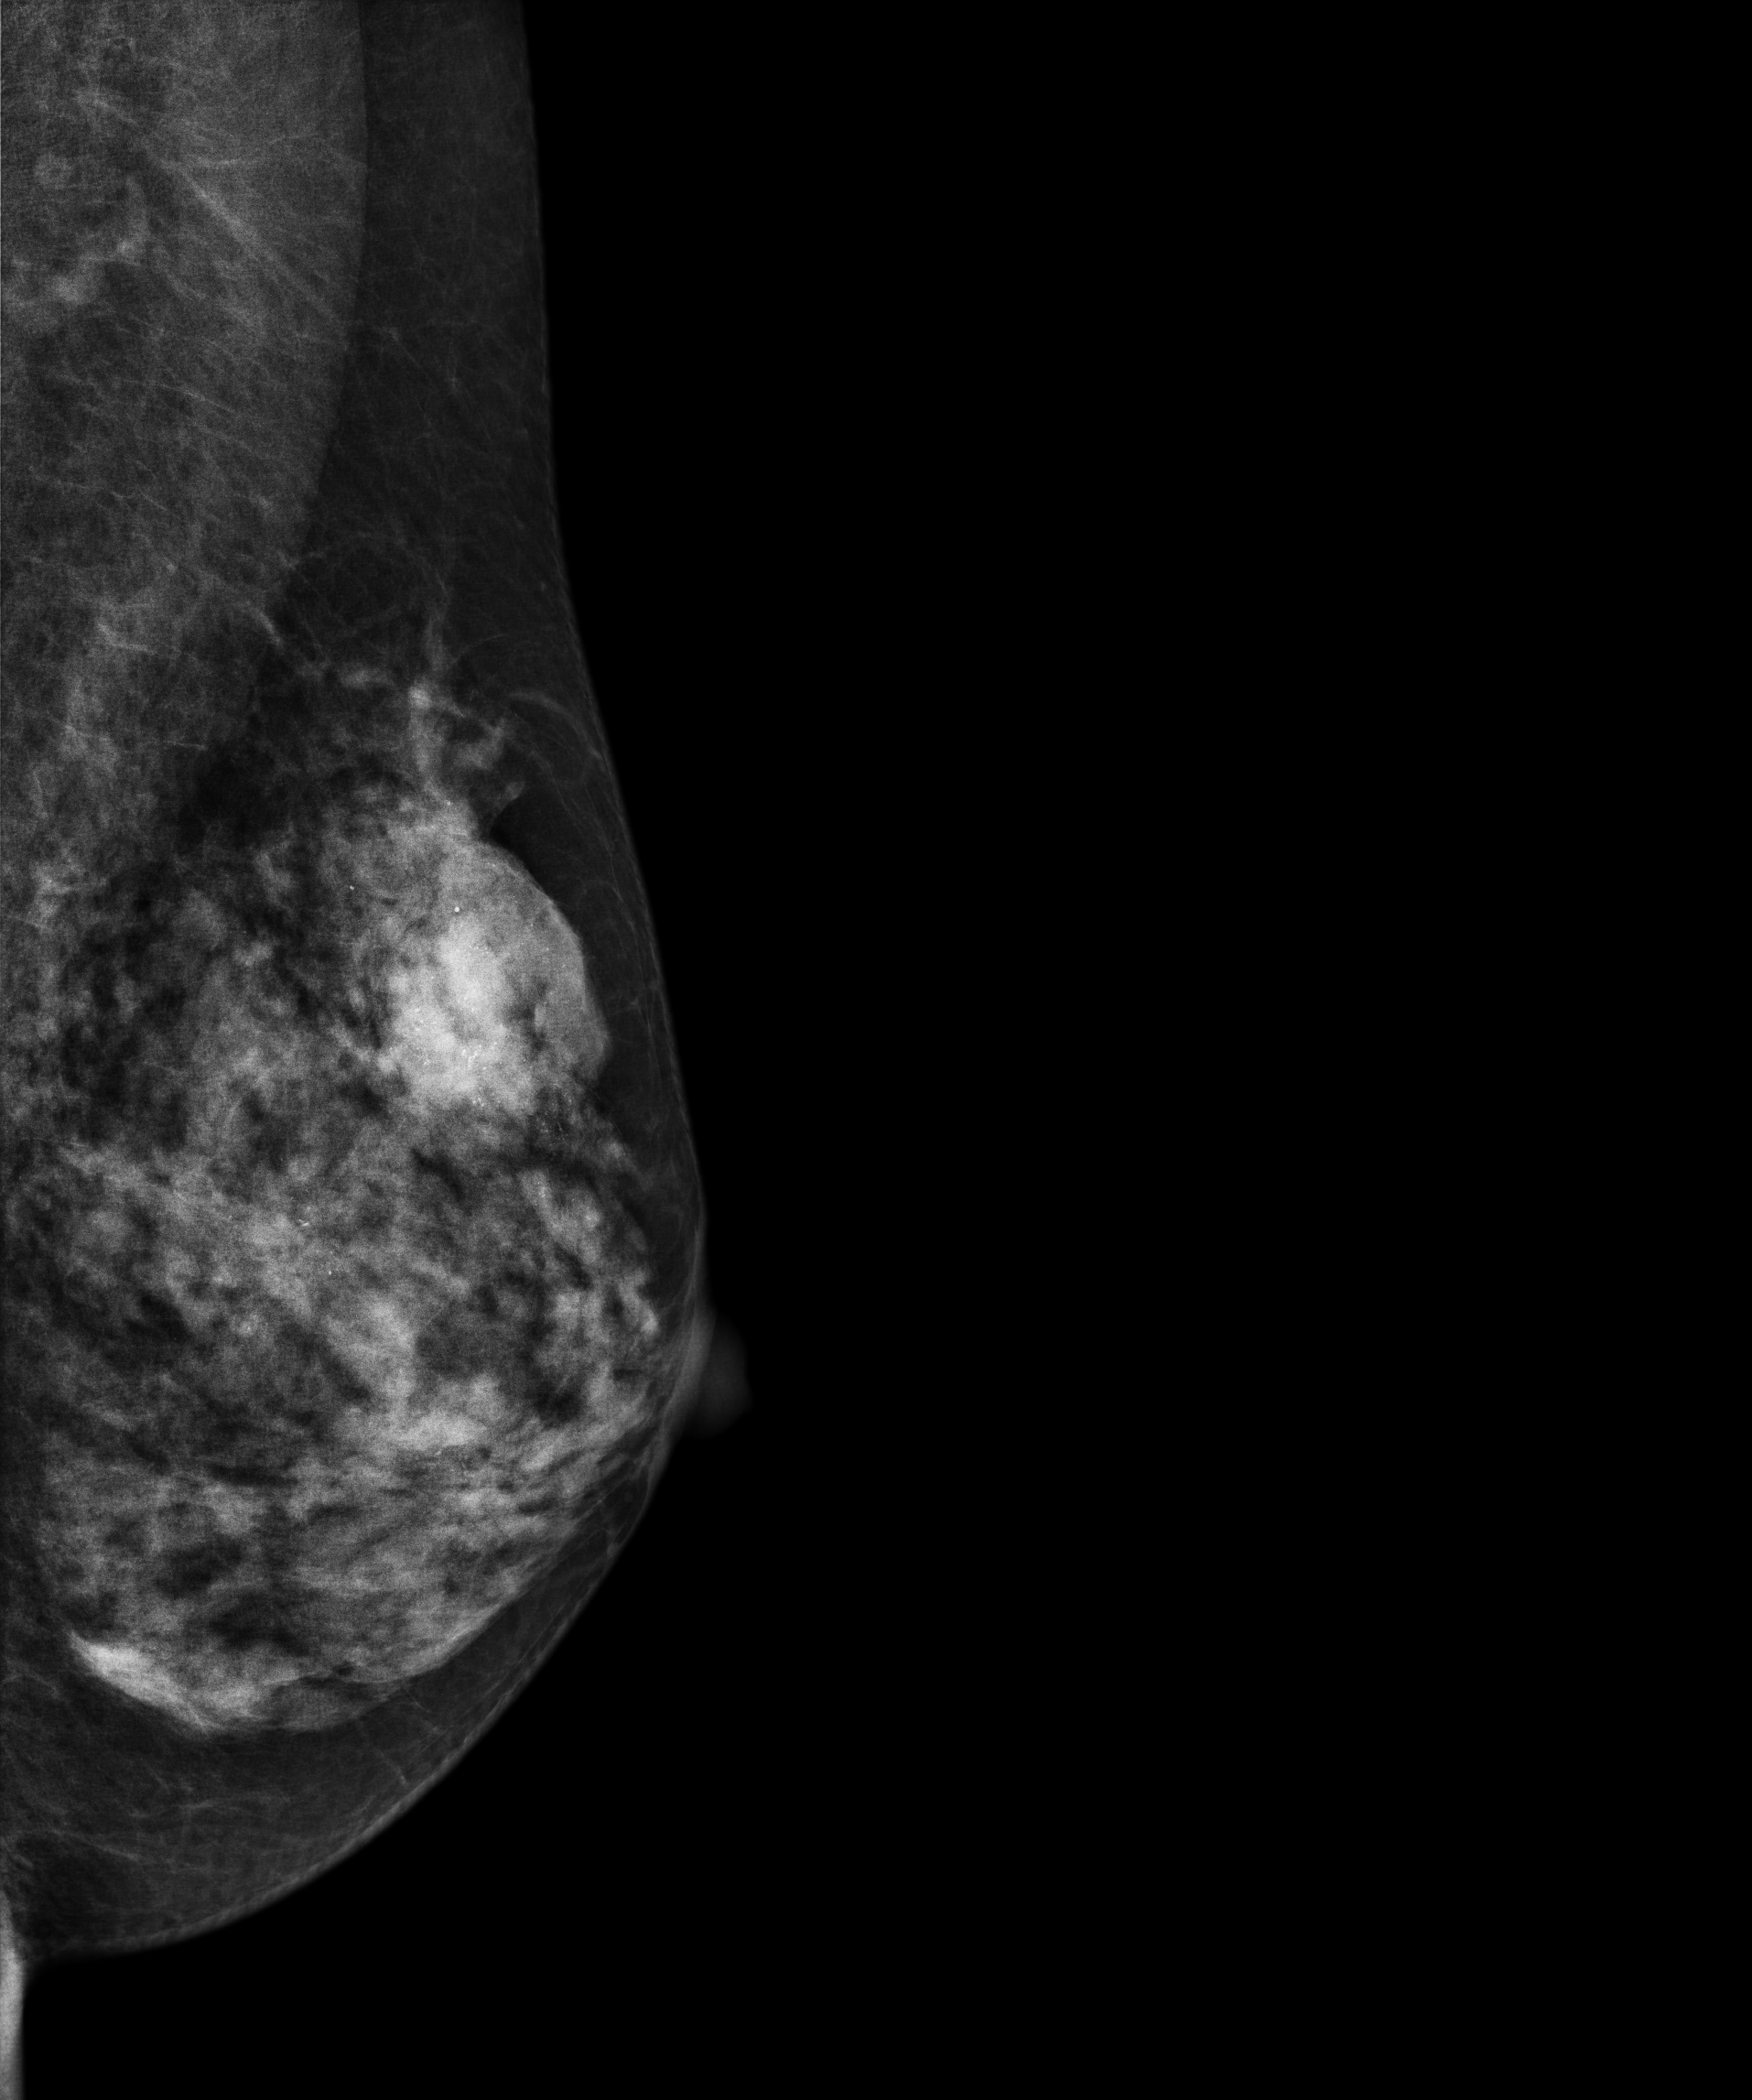
Digital mammography. Left breast, MLO projection. Patient age 56.
This breast has calcifications, biopsy-confirmed malignant.